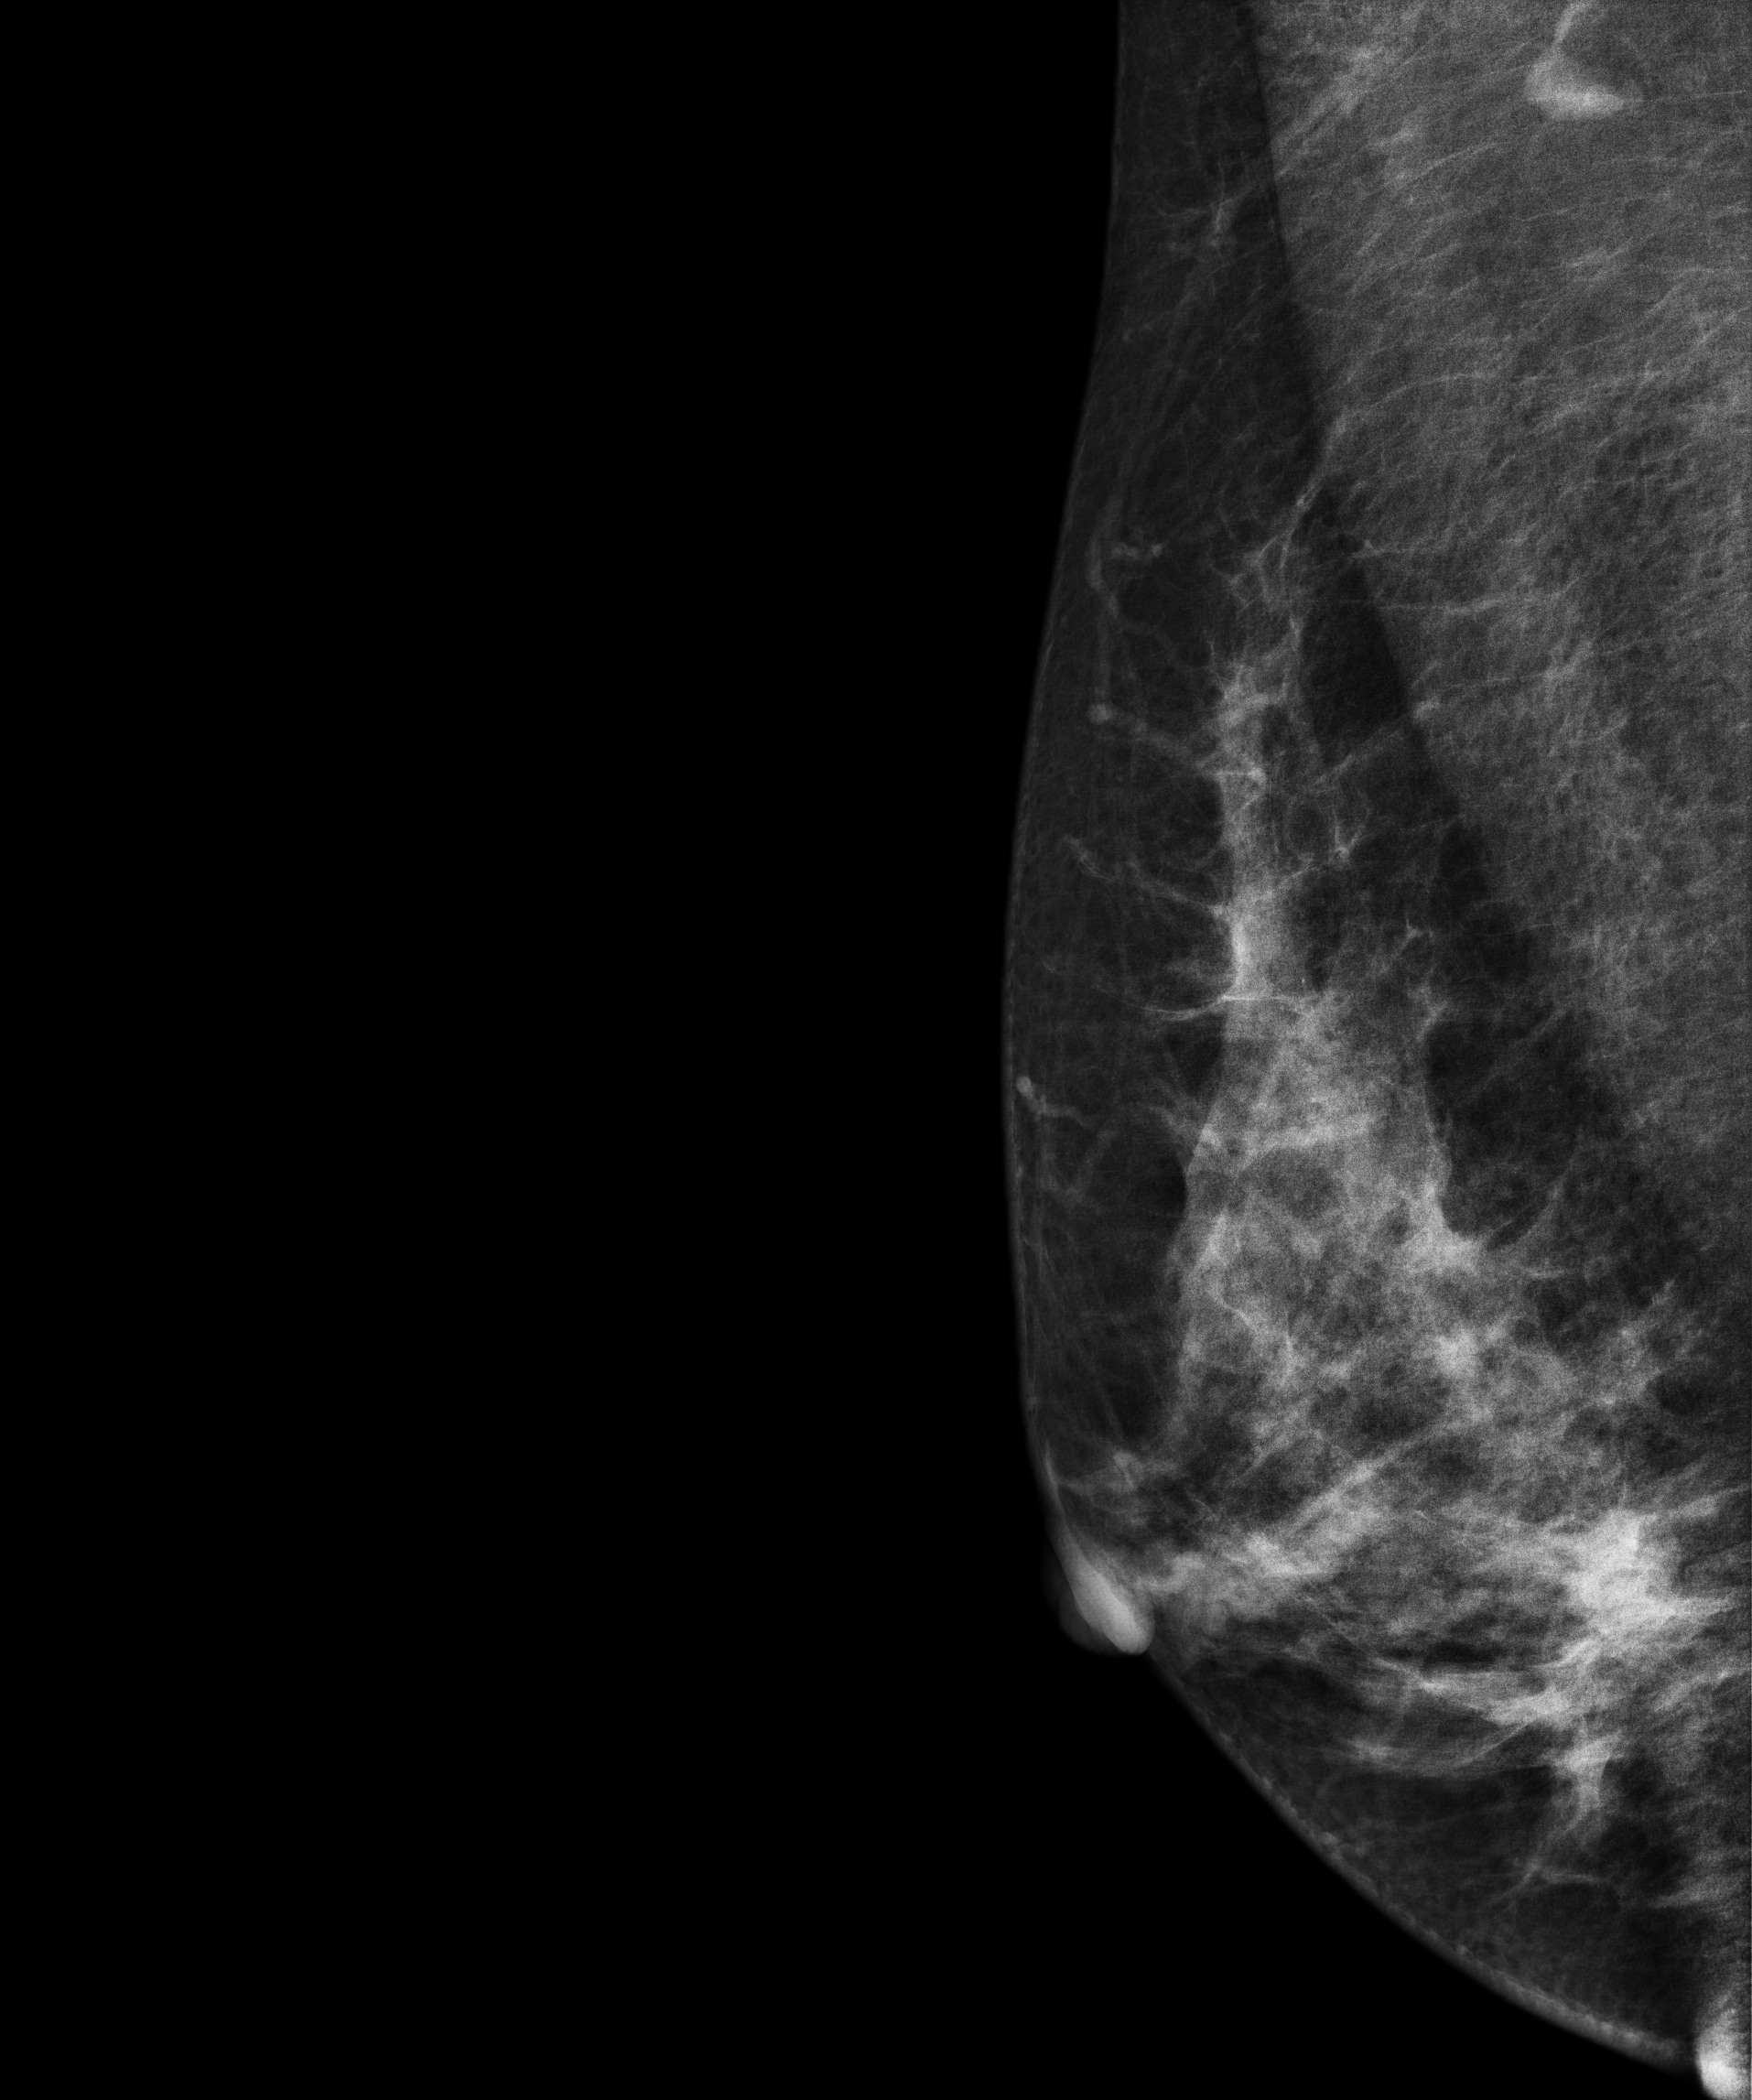
Mammogram, right breast, MLO view. Patient age 37.
This breast has a mass, biopsy-proven benign.